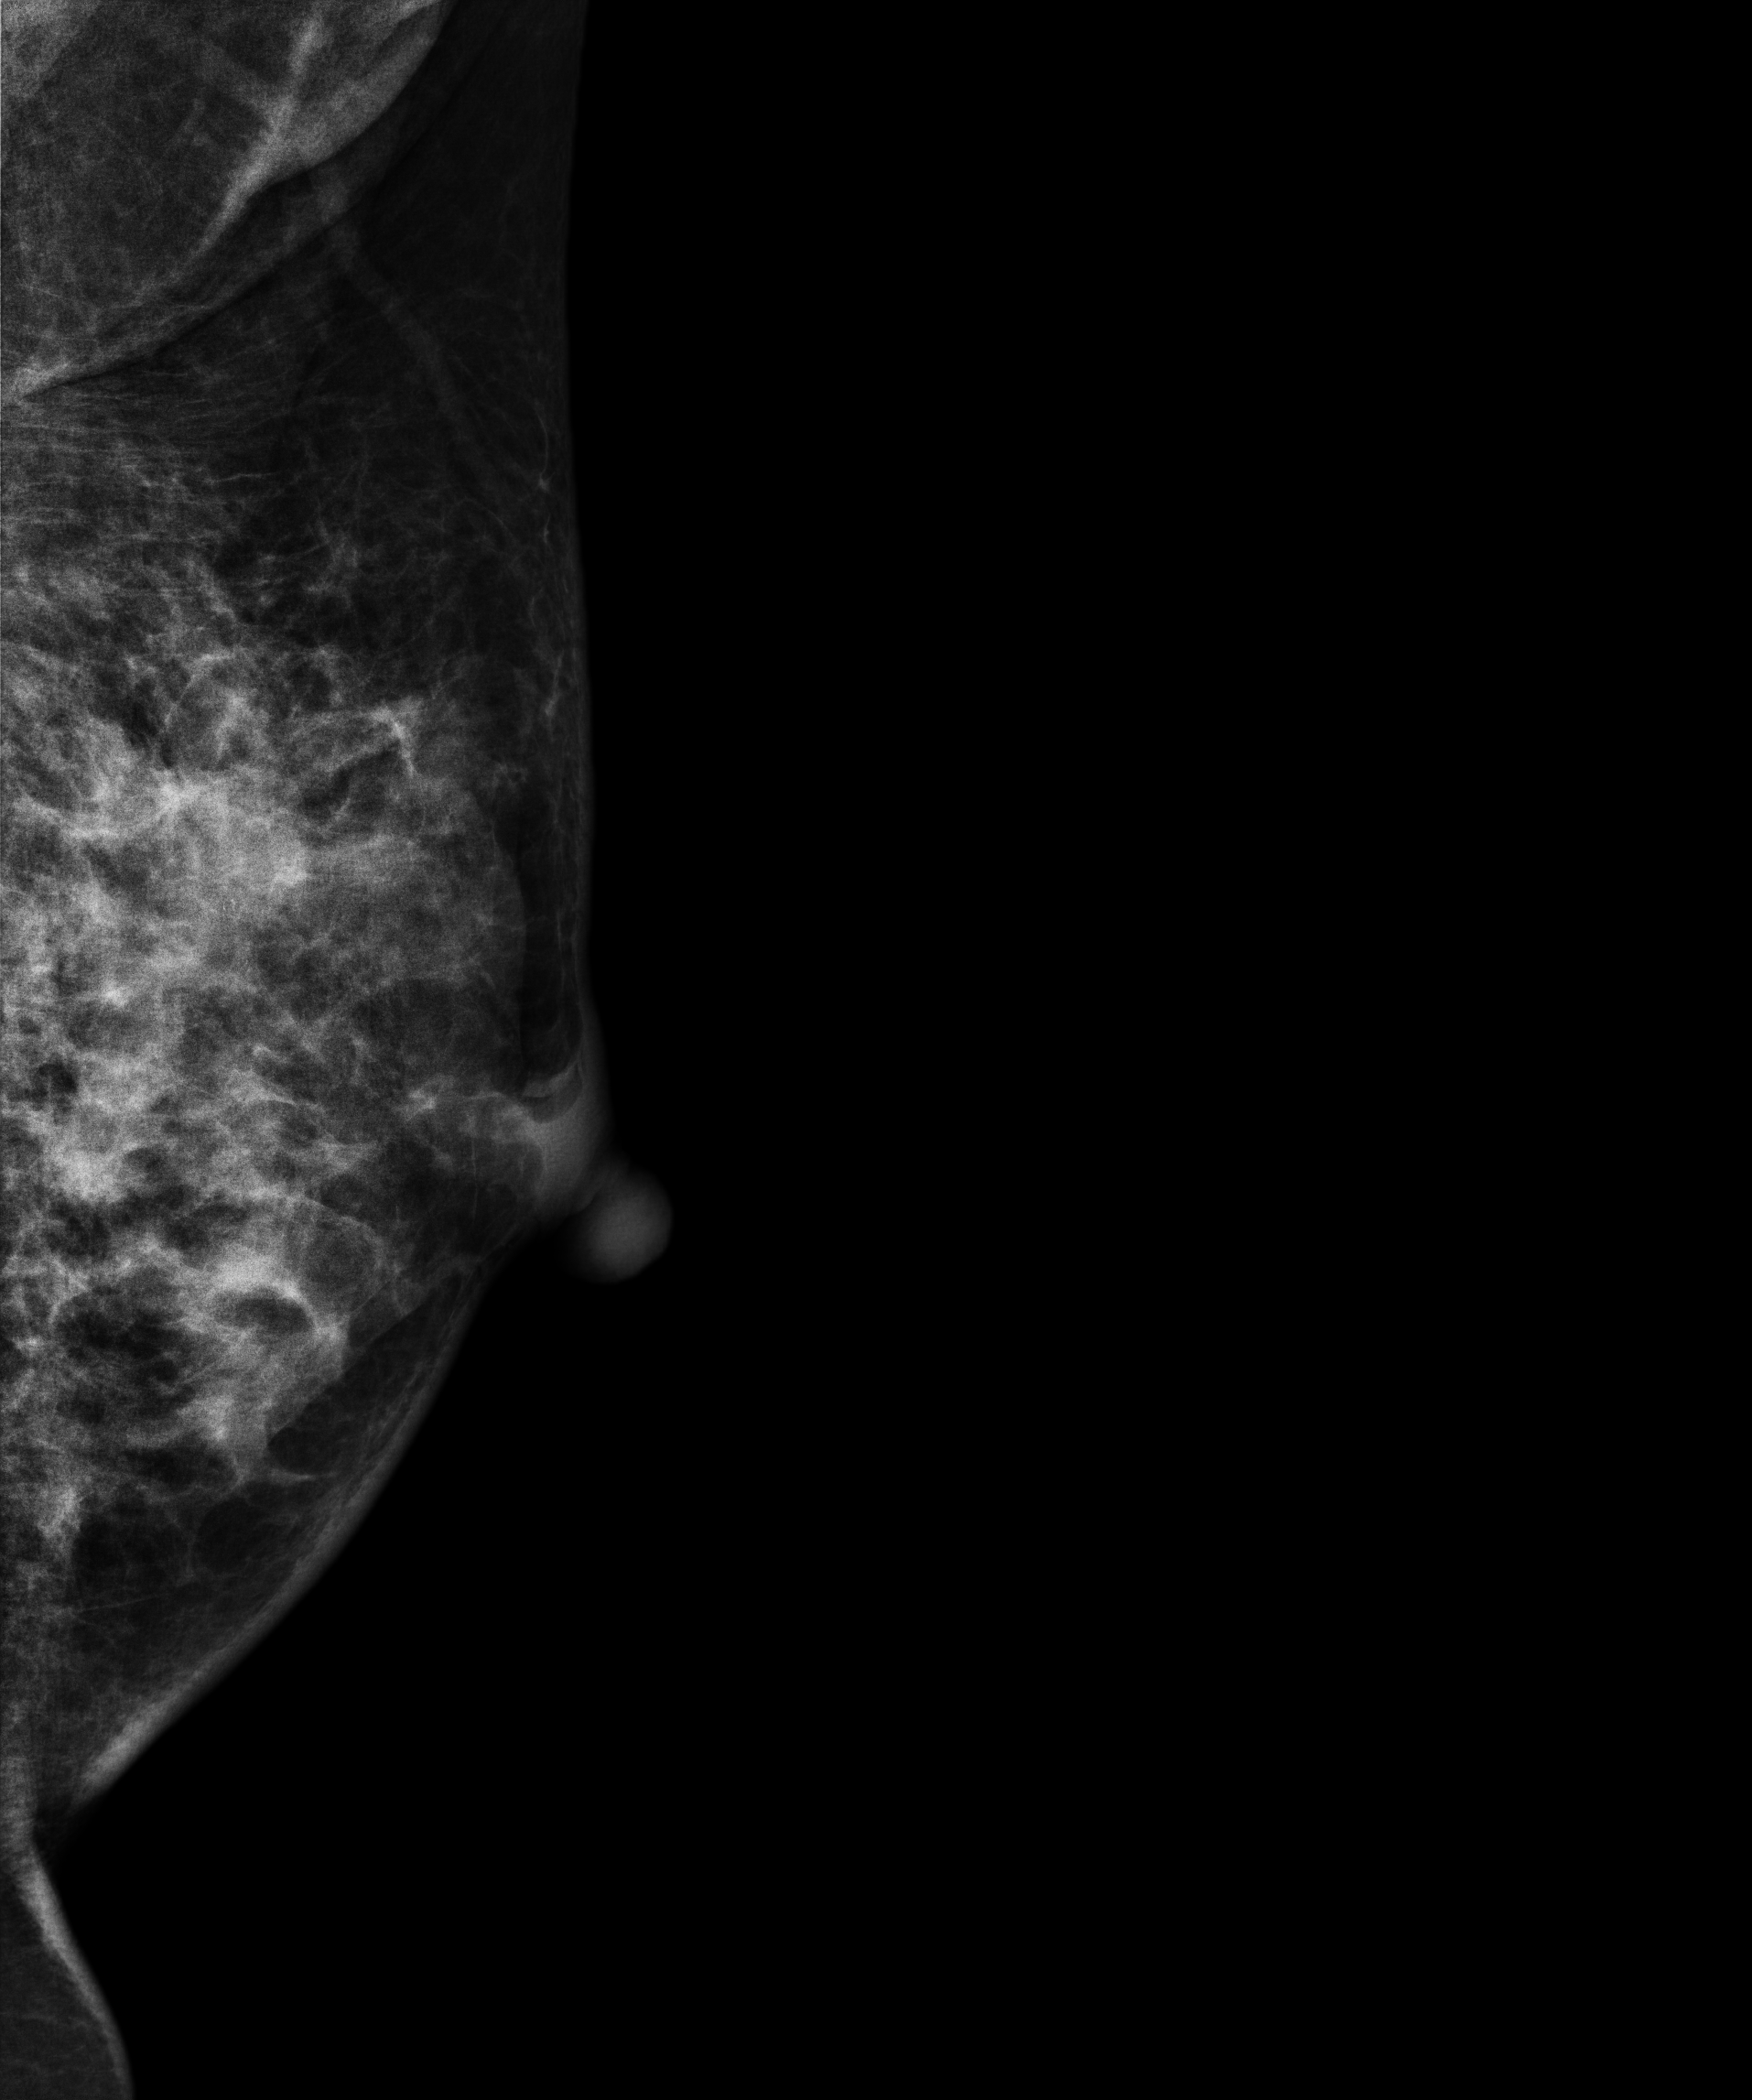
Mammogram — left medio-lateral oblique. Patient age 42.
This breast has a mass, biopsy-confirmed malignant. Molecular subtype: luminal A.